Right-breast mammogram, CC. 65-year-old patient.
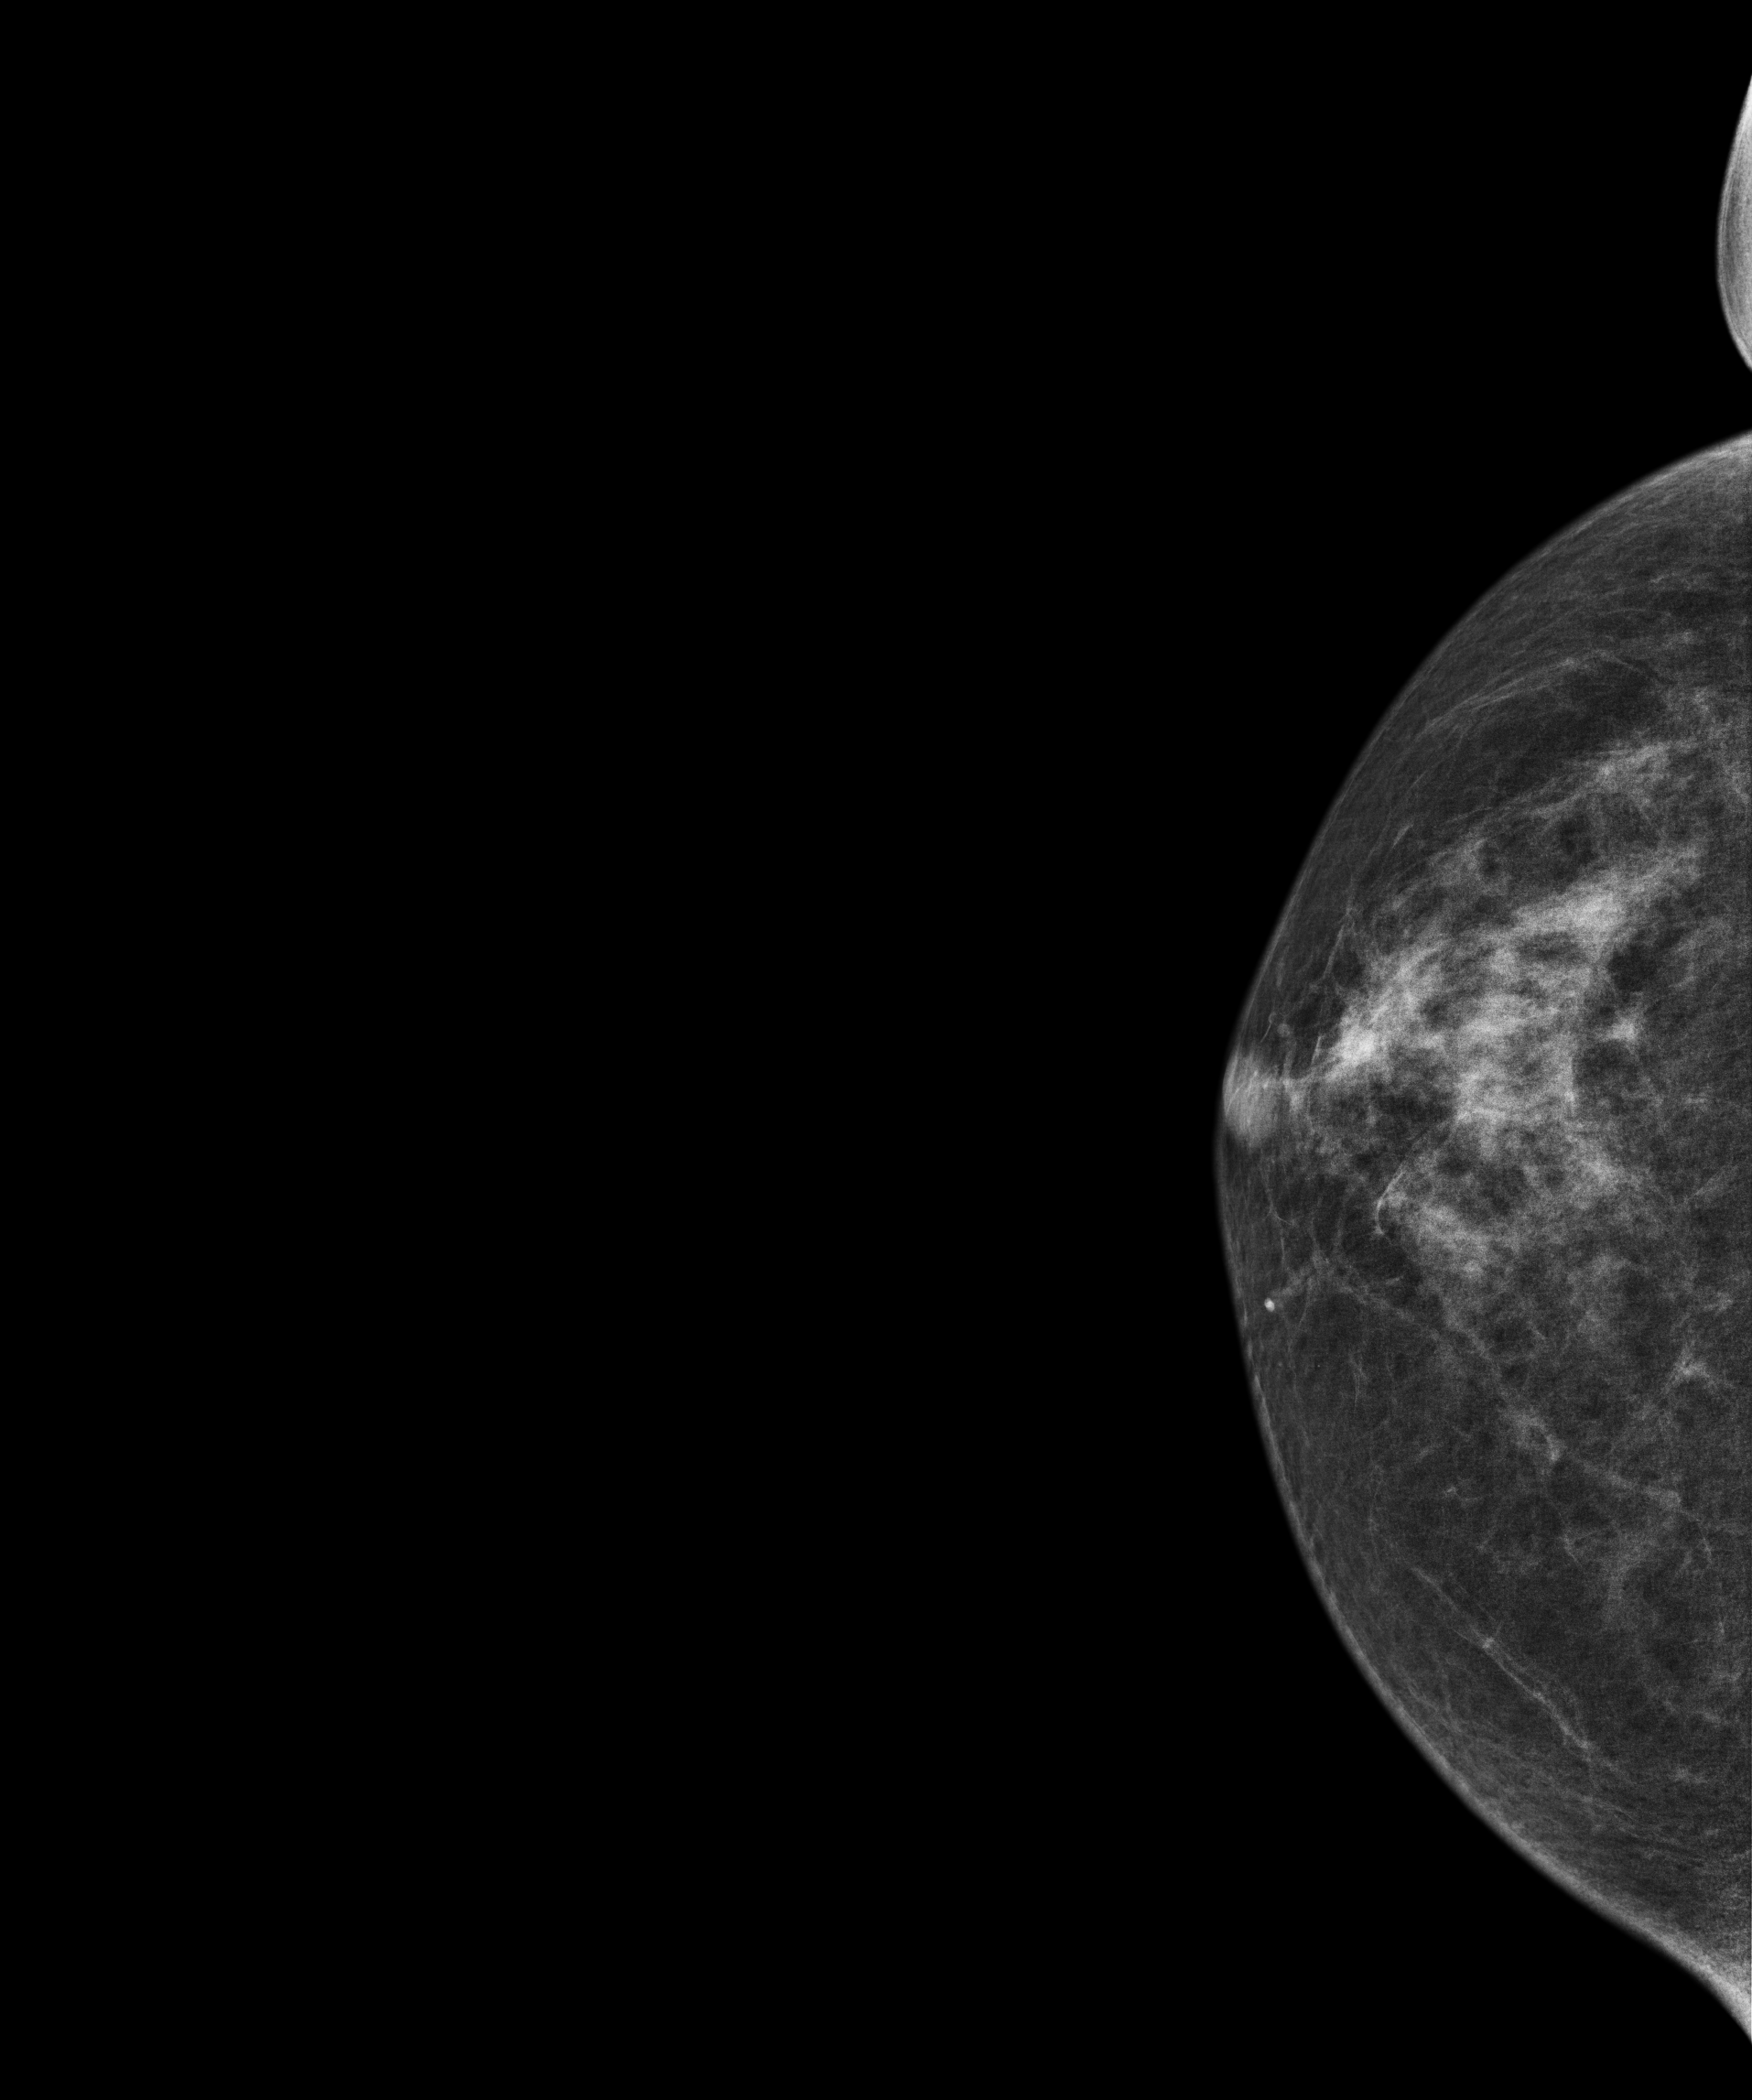
Contralateral breast — no documented abnormality on this side.